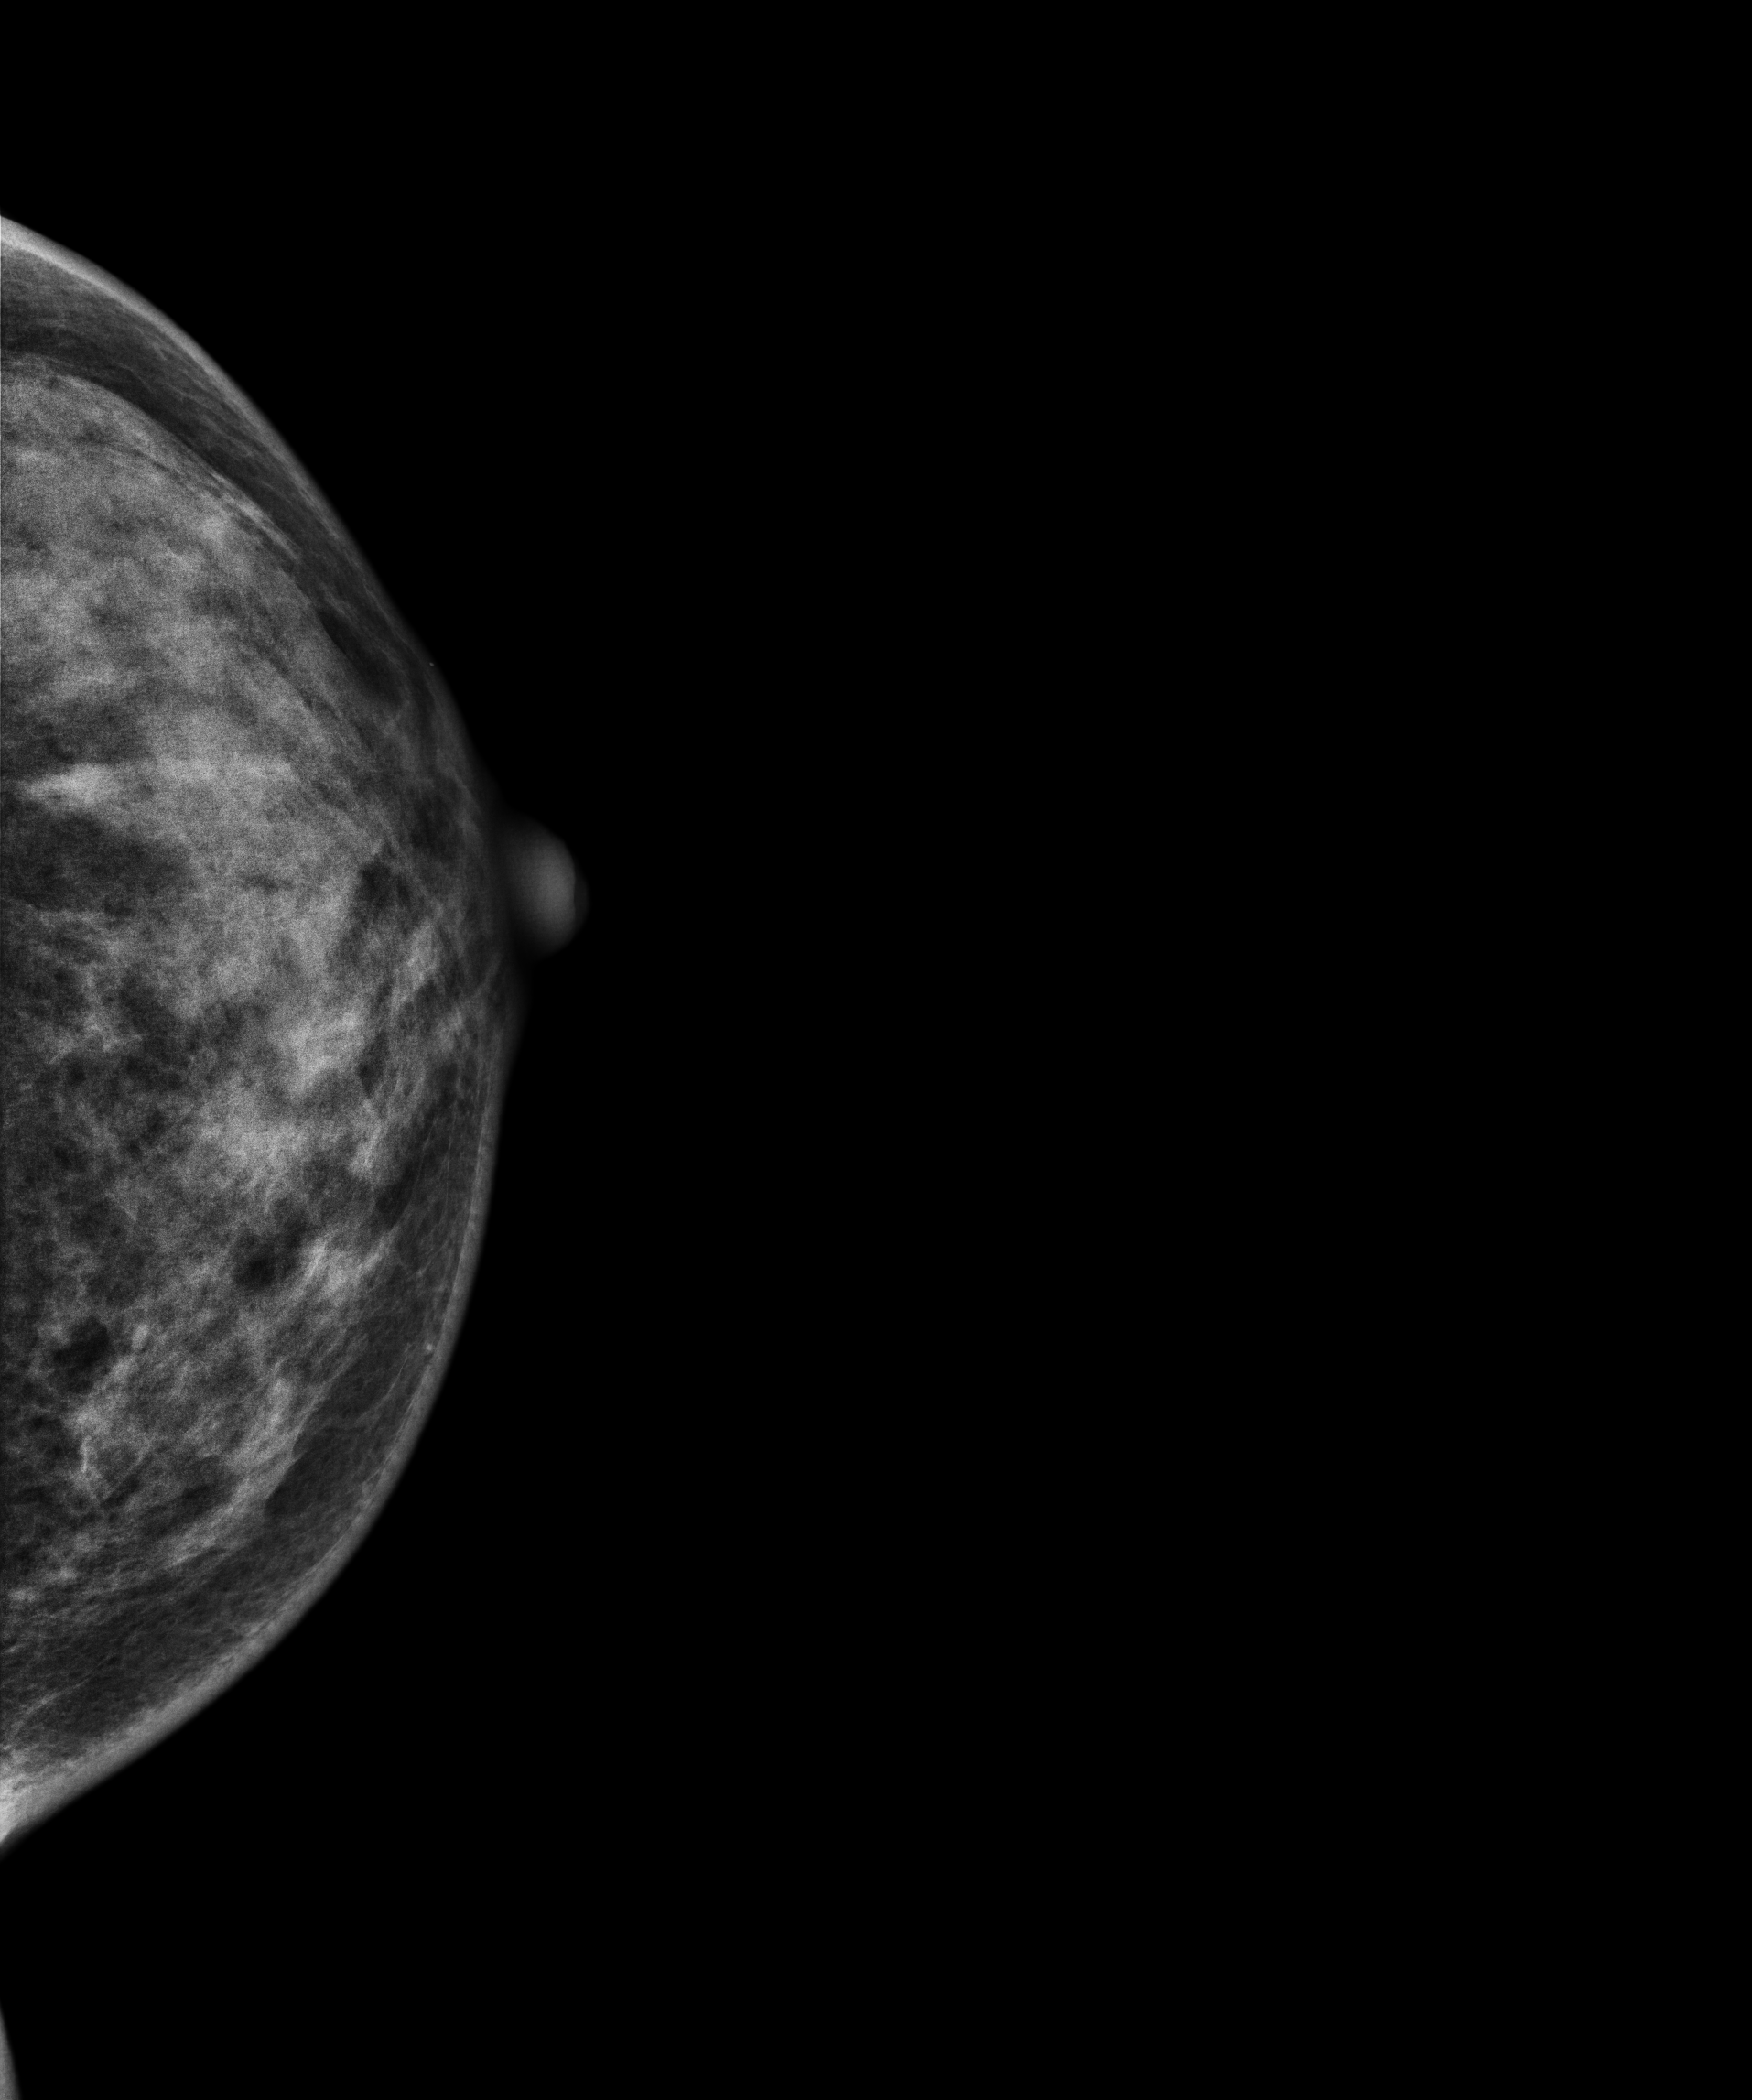
CC mammogram of the left breast. 49 y/o patient.
Contralateral breast — no documented abnormality on this side.